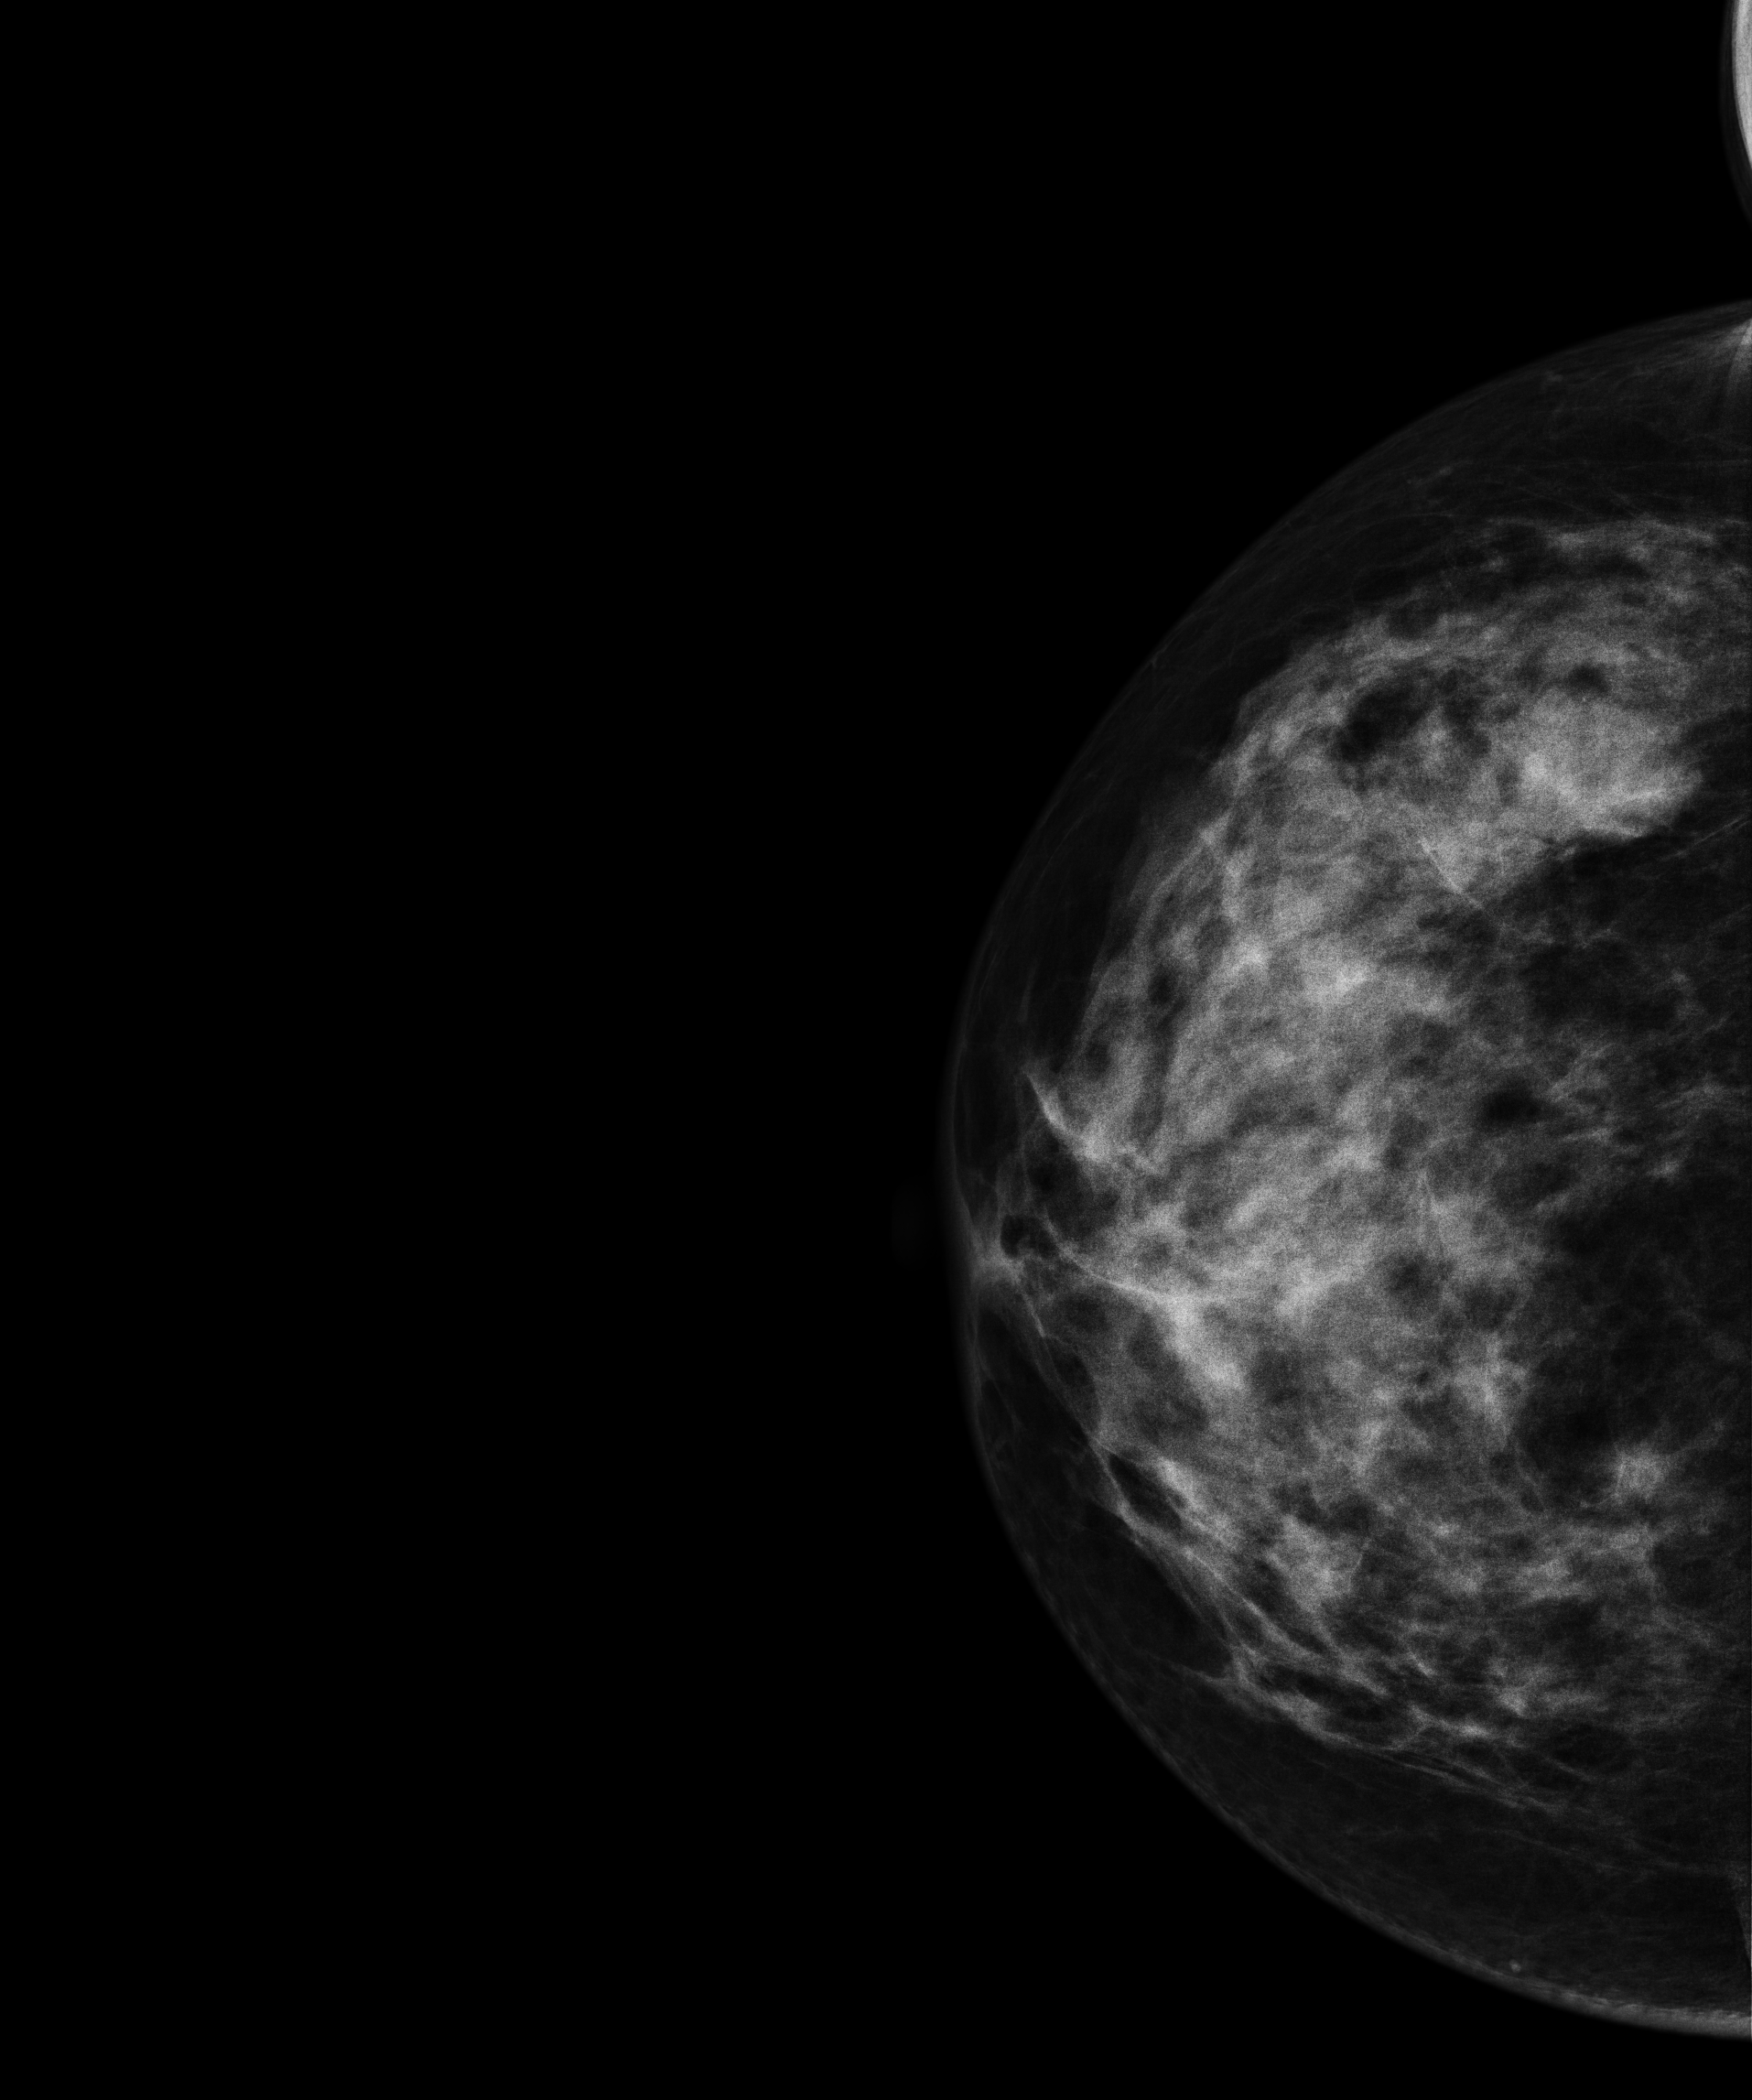
Mammogram, right breast, CC view. 57-year-old patient.
This breast has a mass, biopsy-proven malignant.